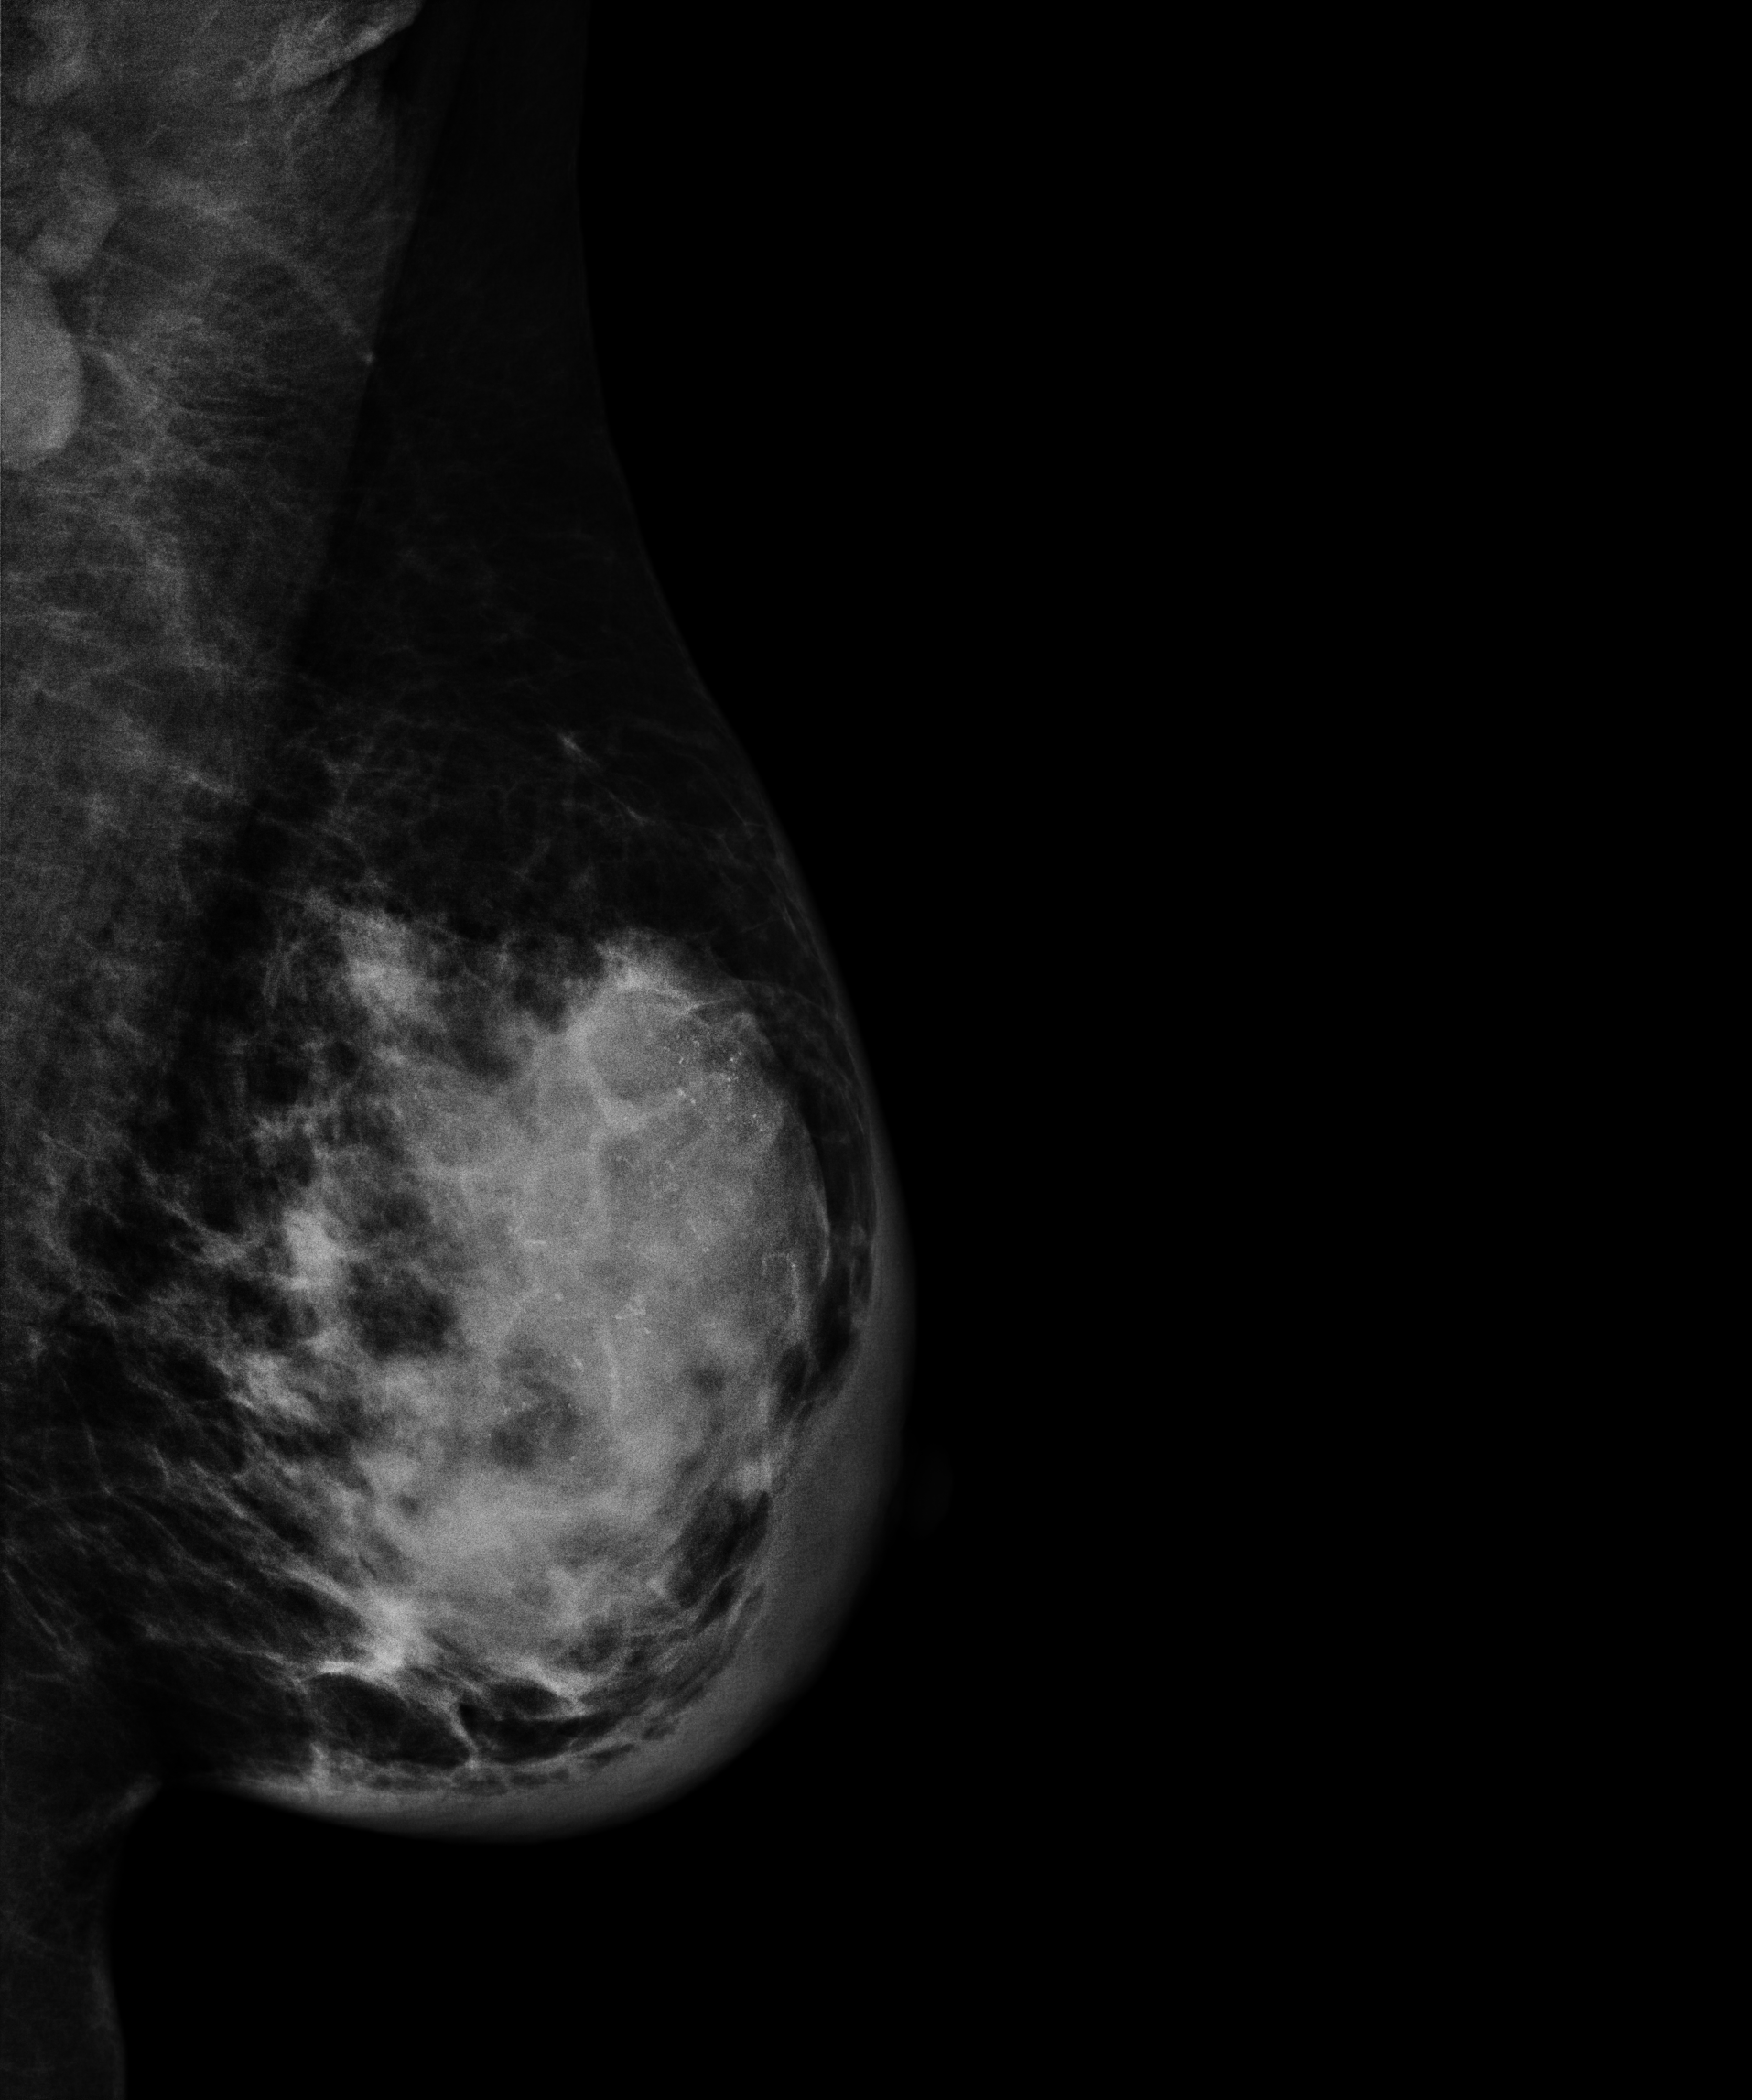
Mammogram — left MLO. 55-year-old patient.
This breast has a mass and calcifications, biopsy-confirmed malignant. Molecular subtype: HER2-enriched.